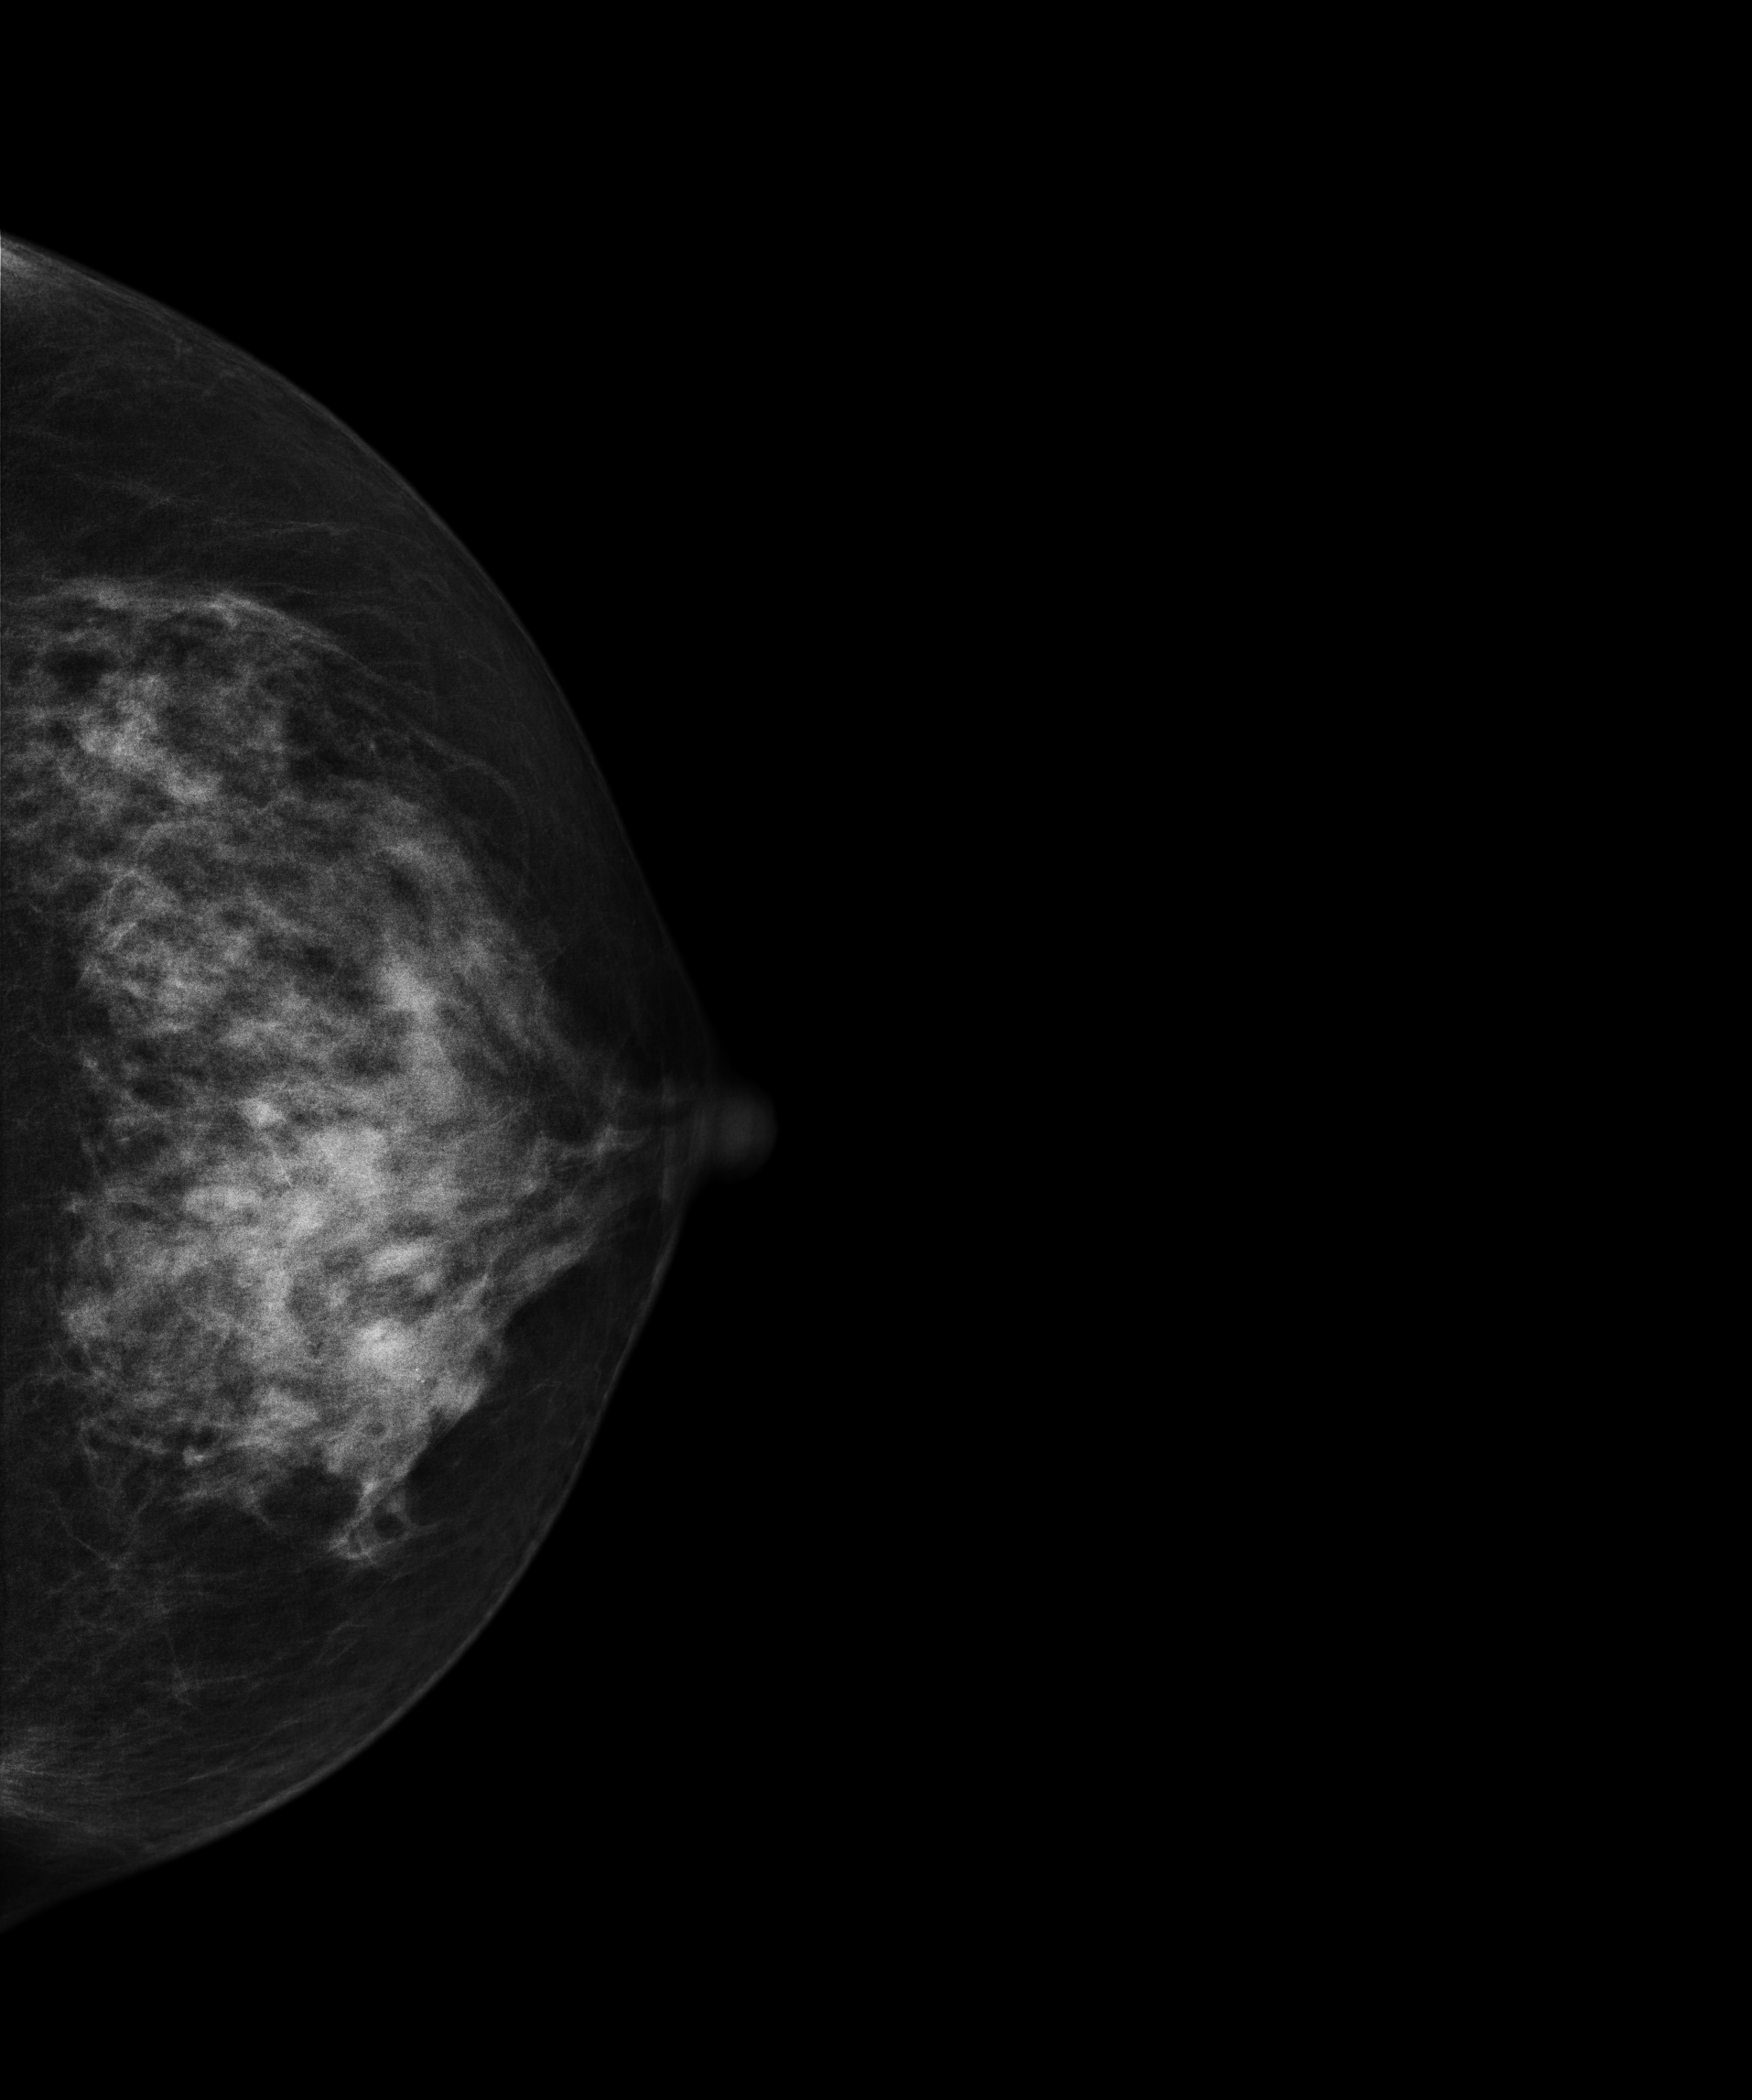
Digital mammography. Left breast, CC projection. Patient age 51.
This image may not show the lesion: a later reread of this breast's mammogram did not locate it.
This breast has a mass and calcifications, biopsy-confirmed malignant.